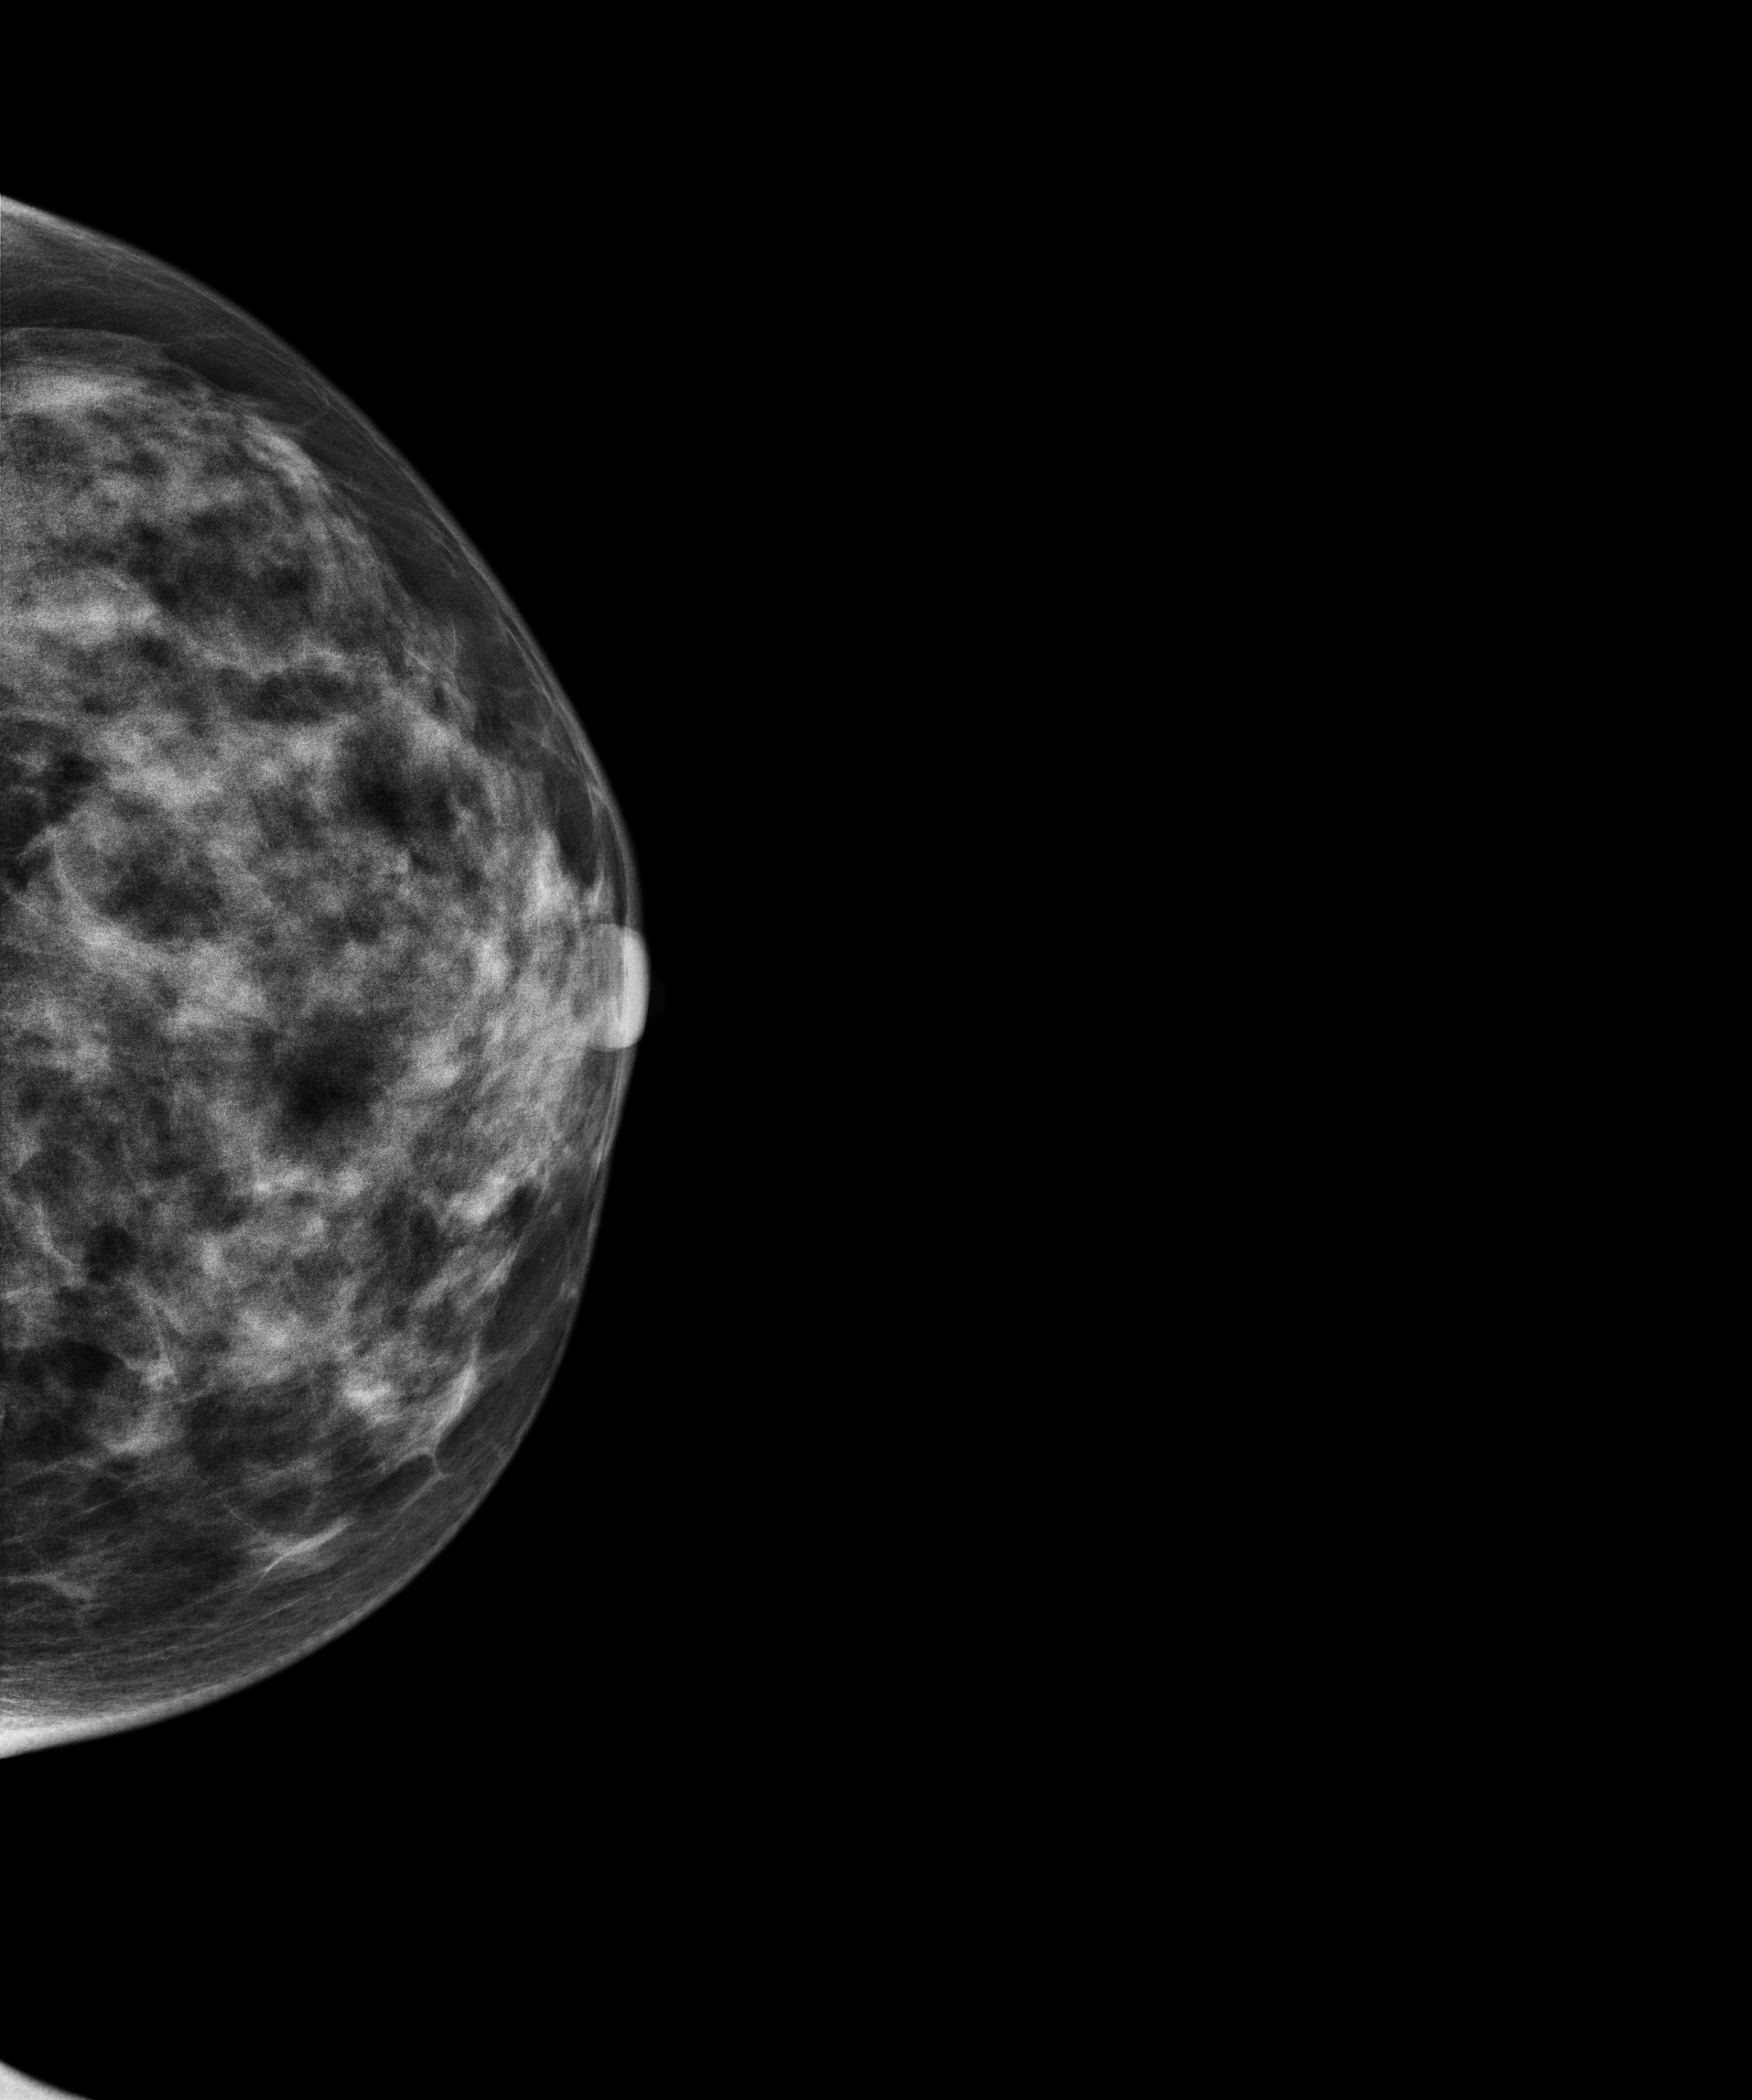
Mammogram, left breast, cranio-caudal view. 36 y/o patient.
This breast has a mass, pathology-confirmed benign.